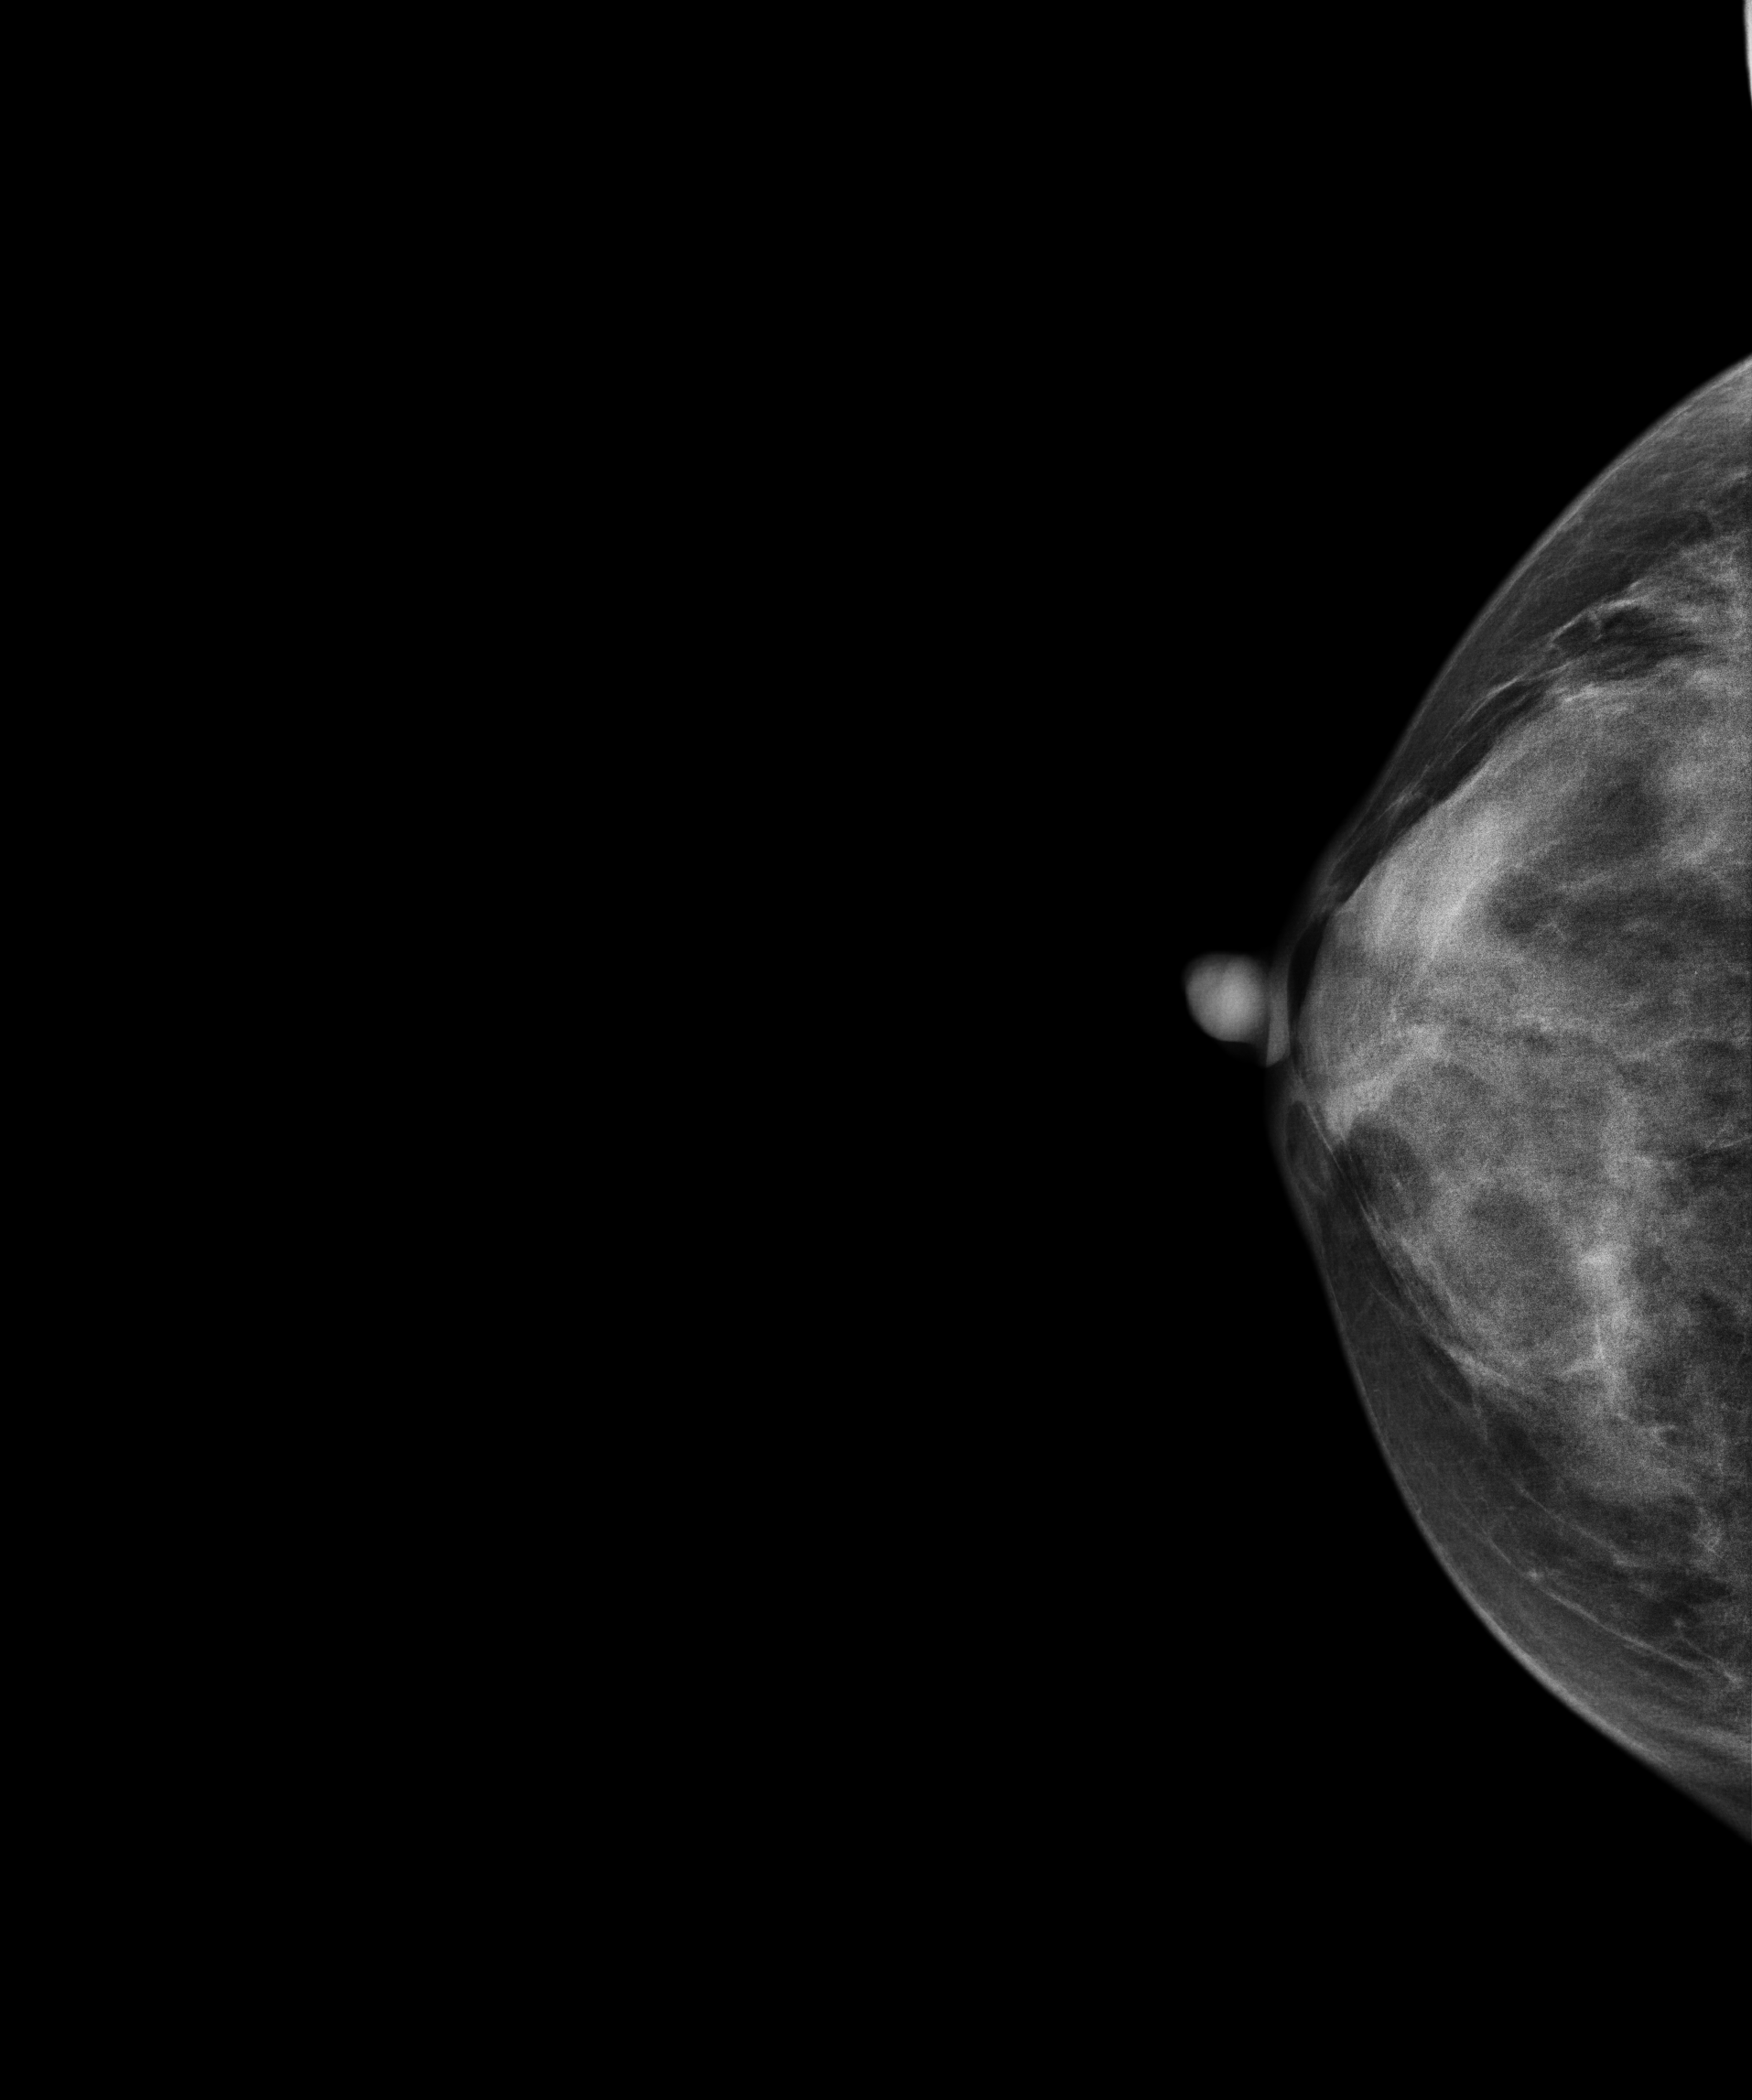
Mammogram — right cranio-caudal. 45-year-old patient.
This breast has a mass, histologically confirmed benign.